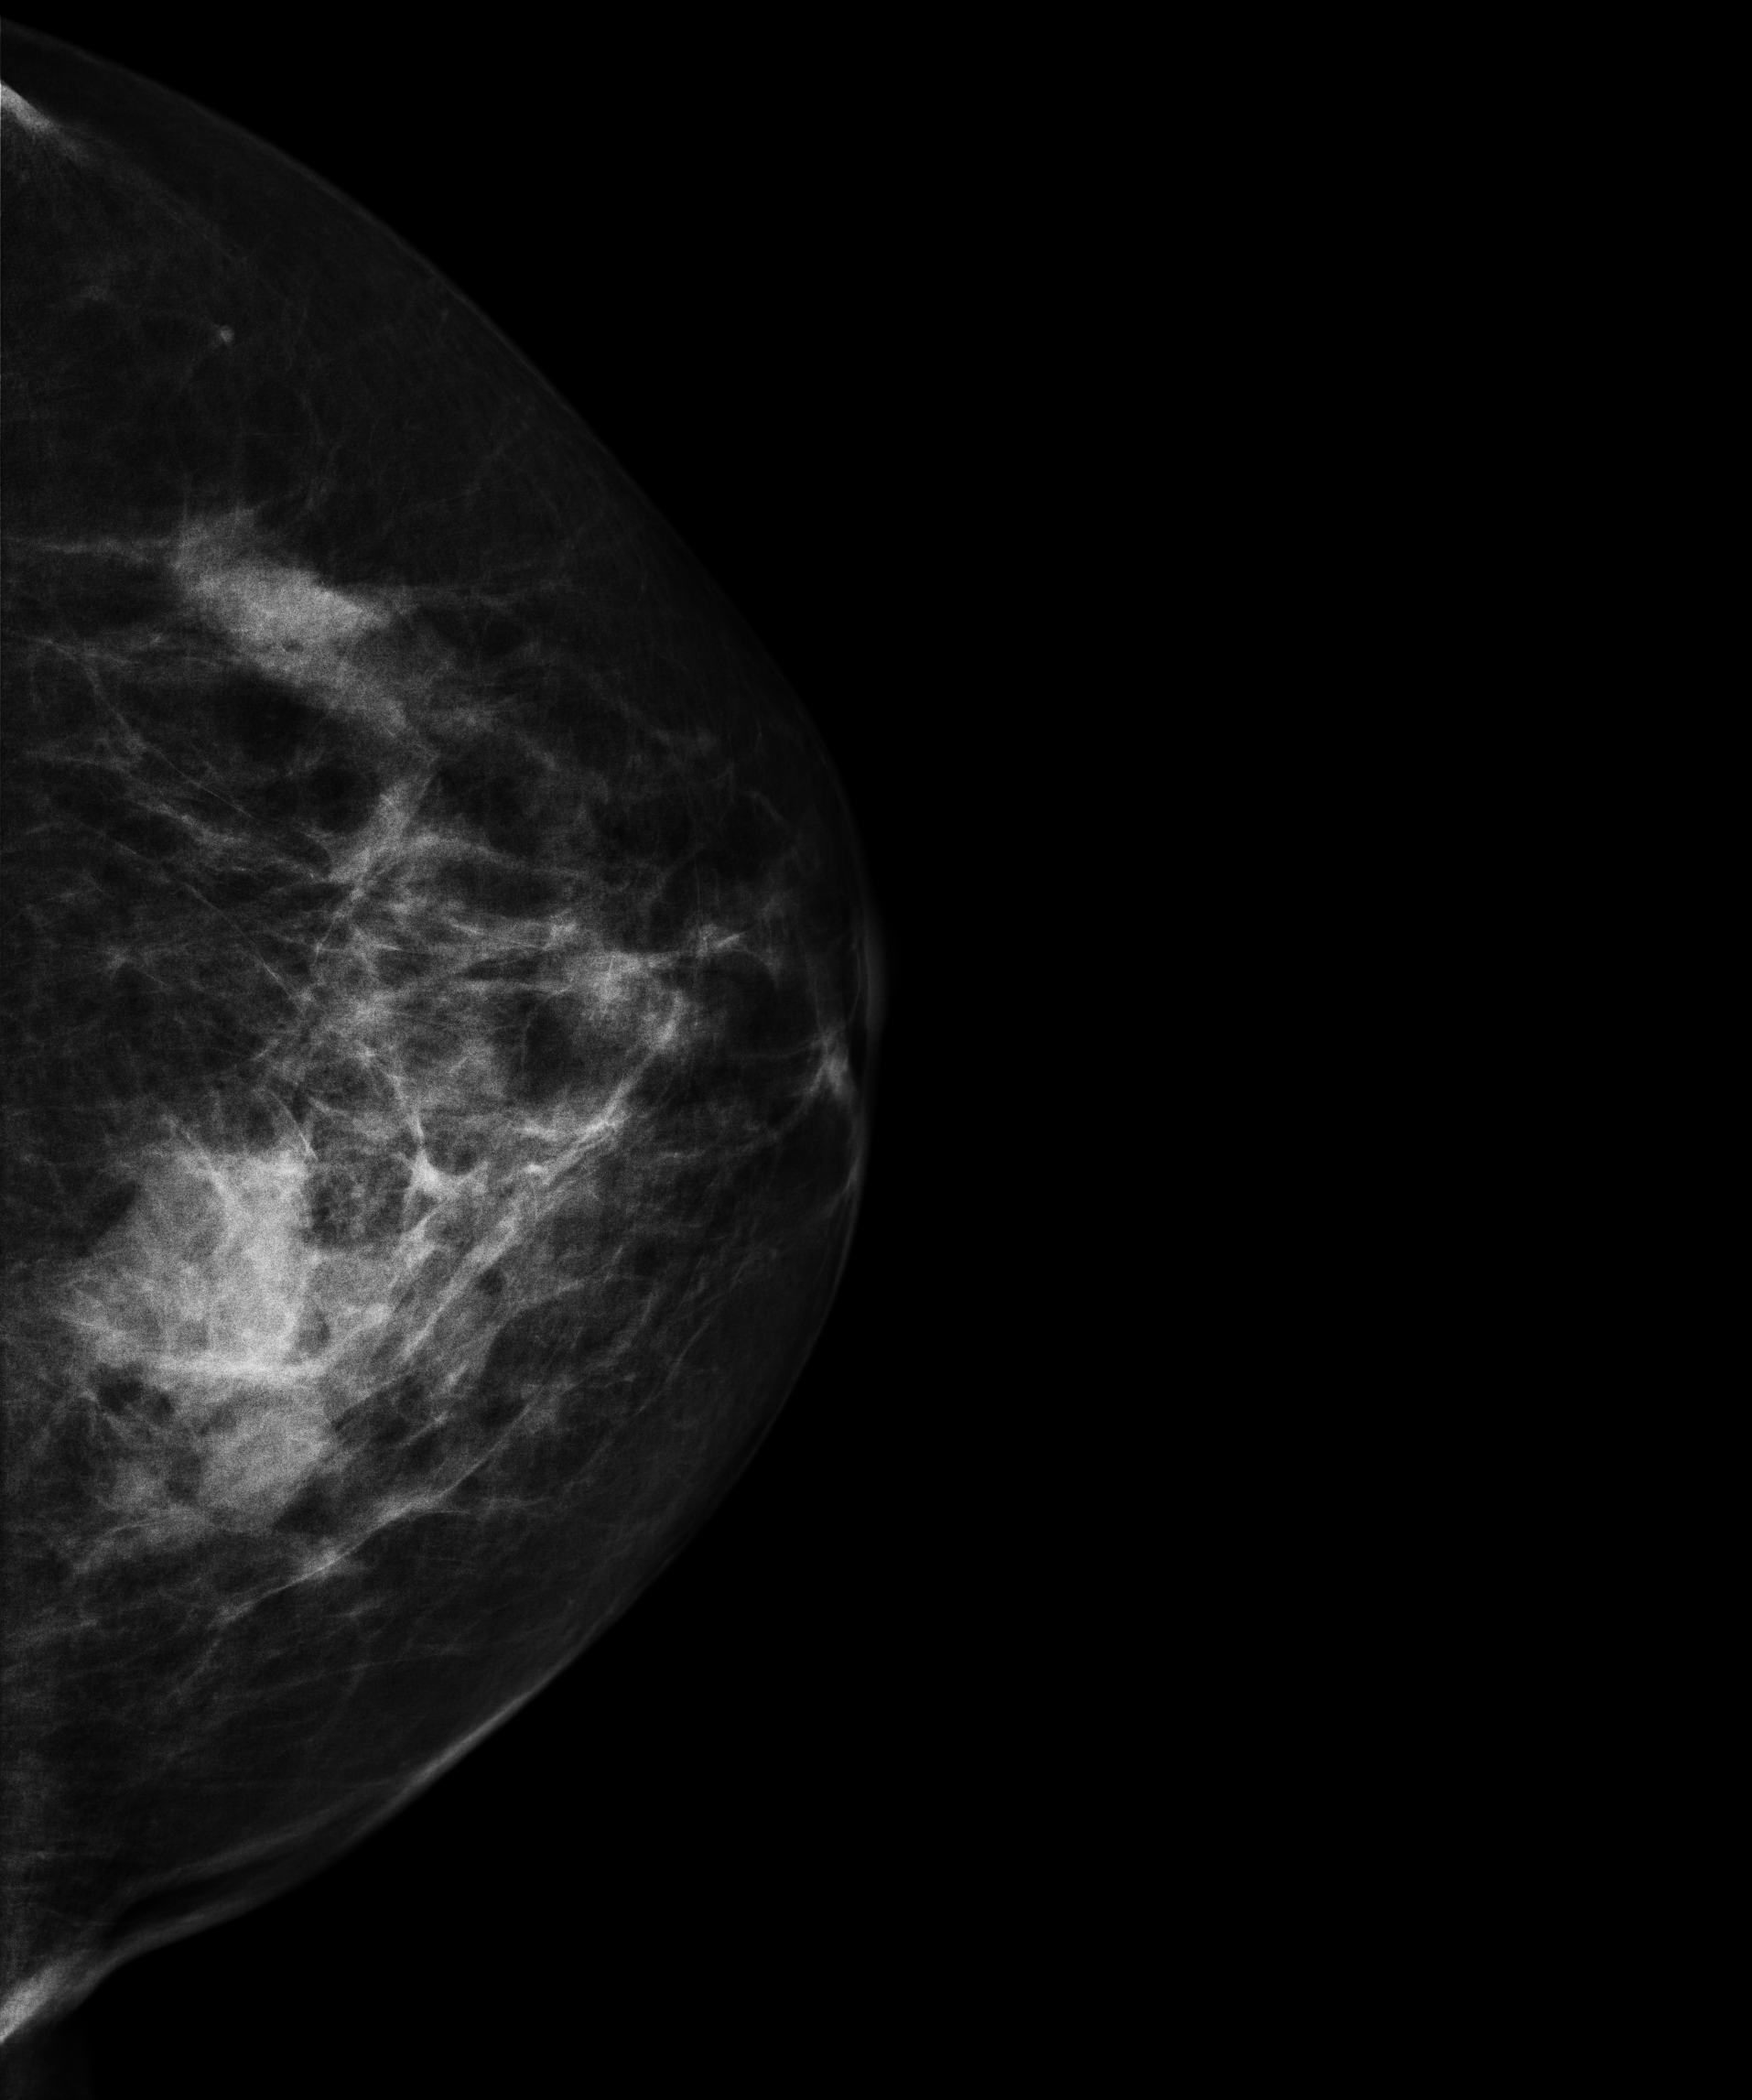
Cranio-caudal mammogram of the left breast. 61-year-old patient.
This breast has a mass, biopsy-confirmed malignant. Molecular subtype: triple-negative.